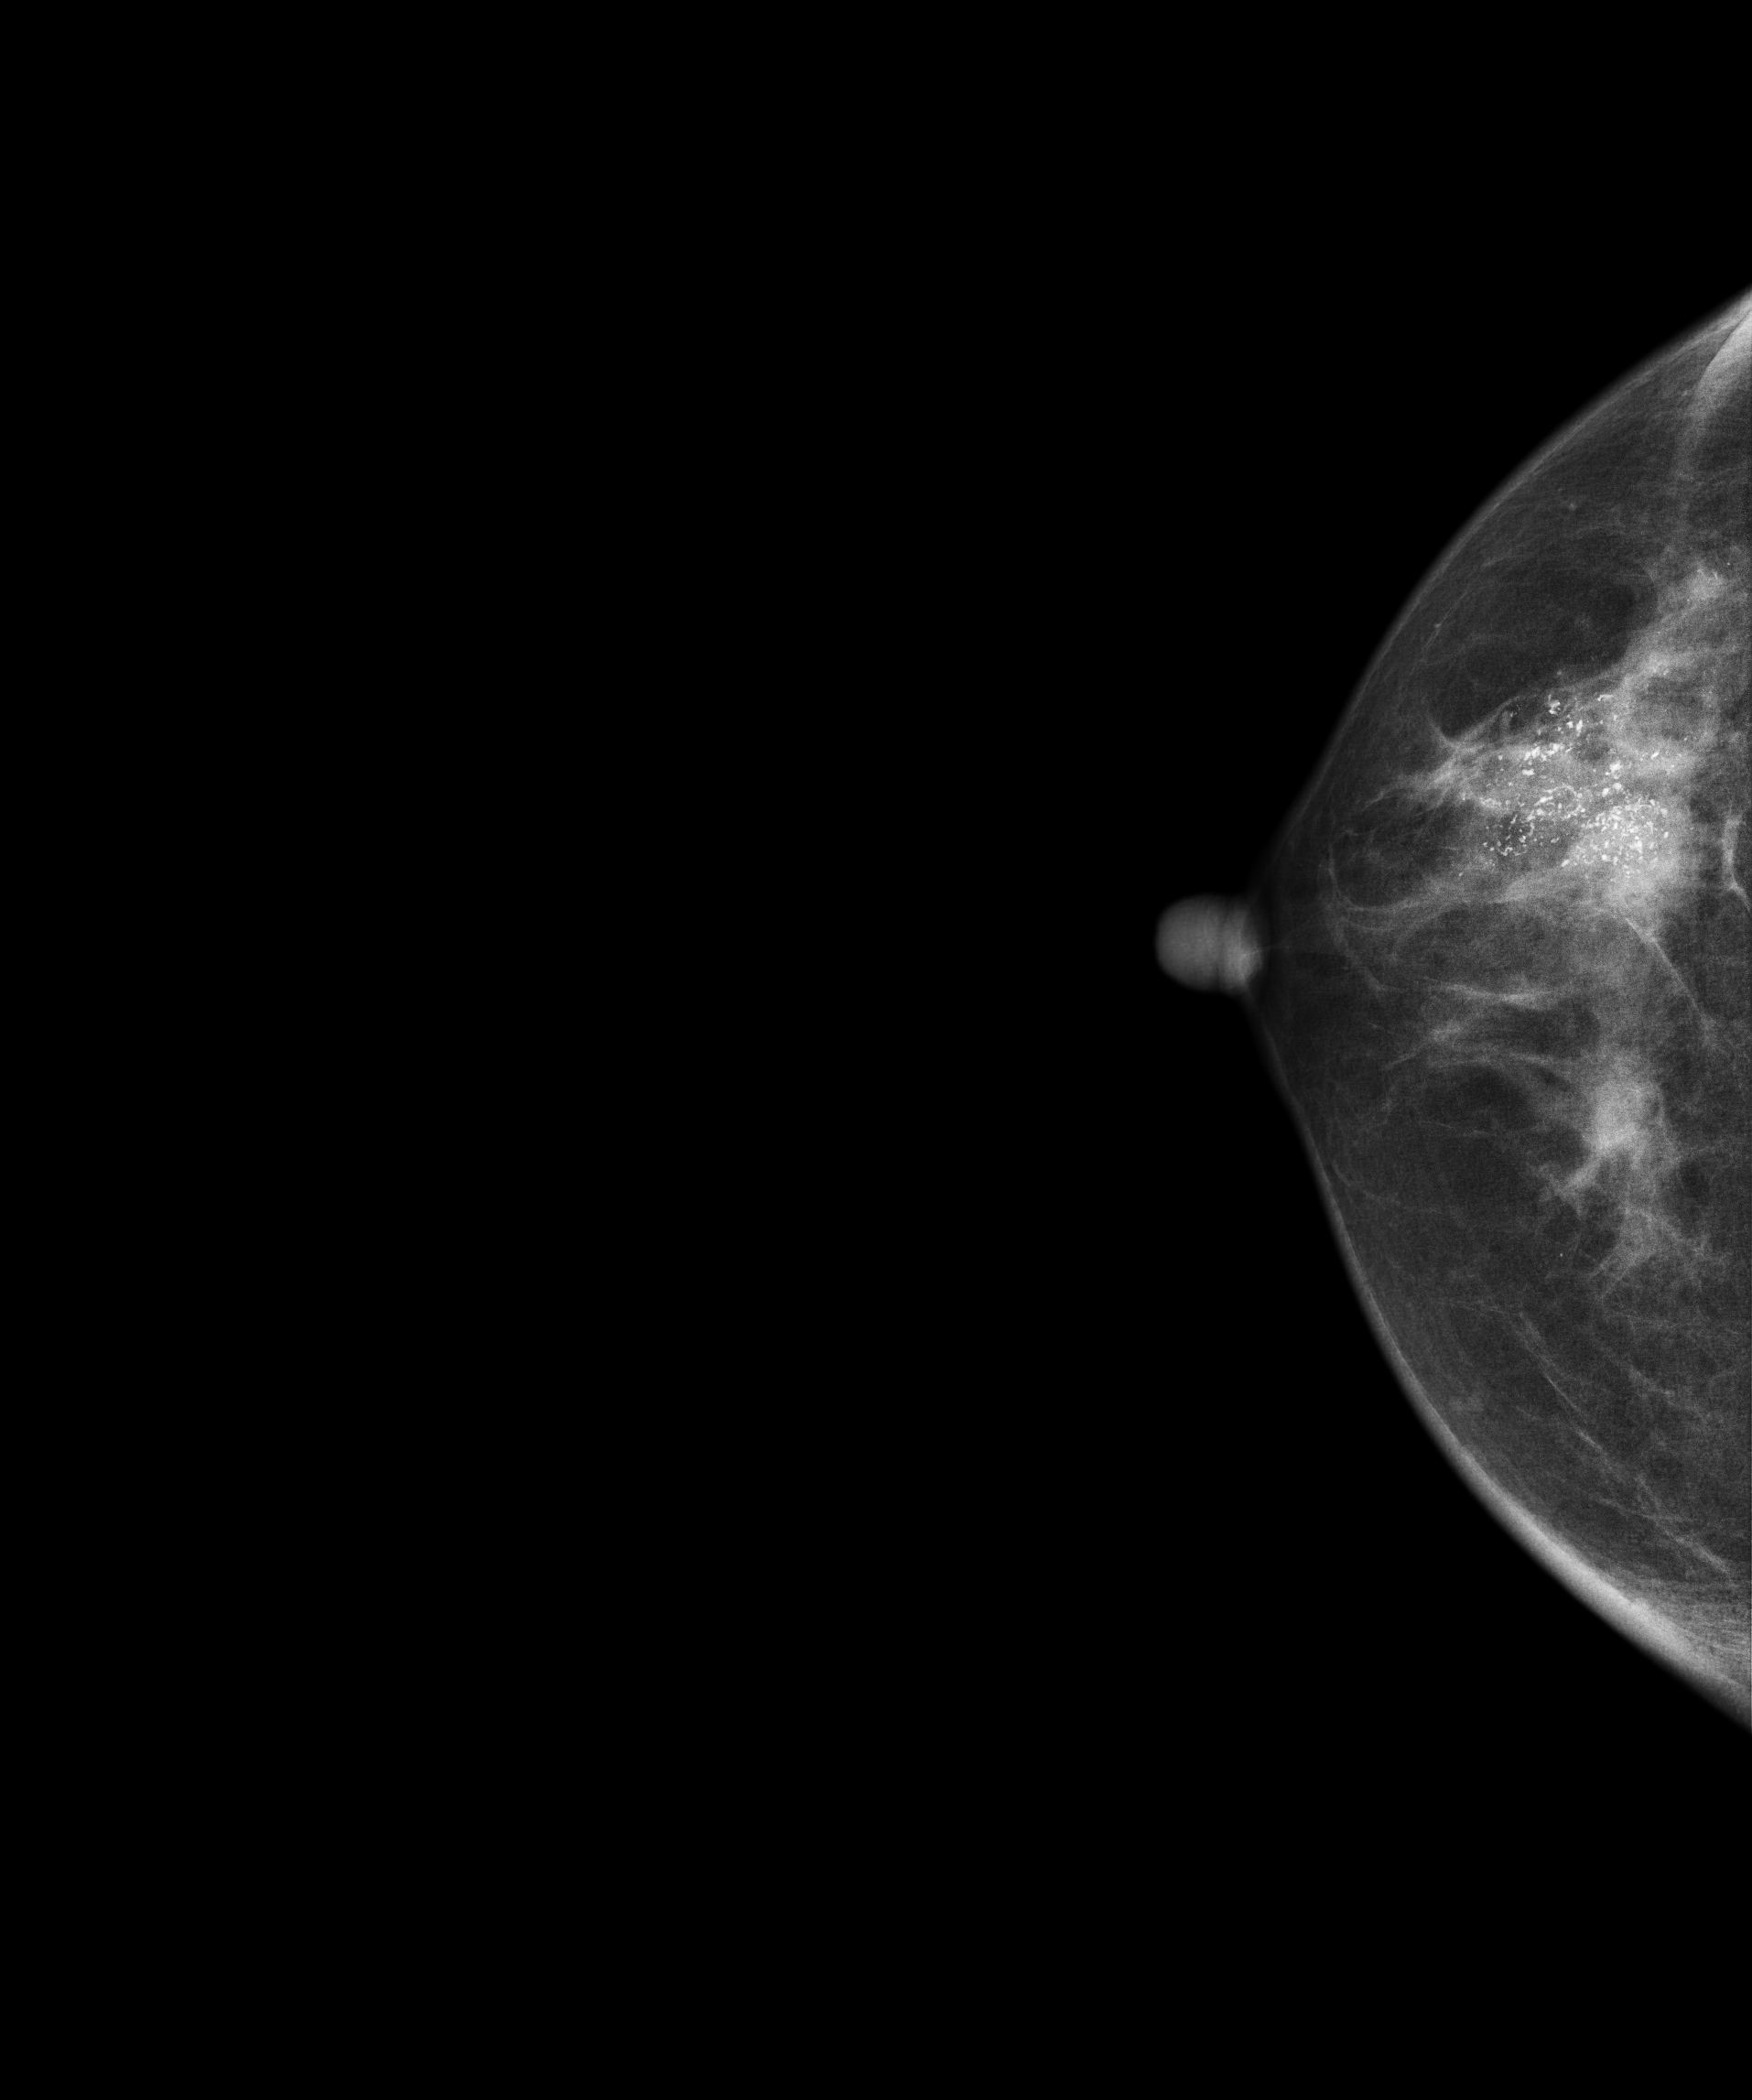
Mammogram, right breast, CC view. 67-year-old patient.
This breast has a mass and calcifications, histologically confirmed malignant.